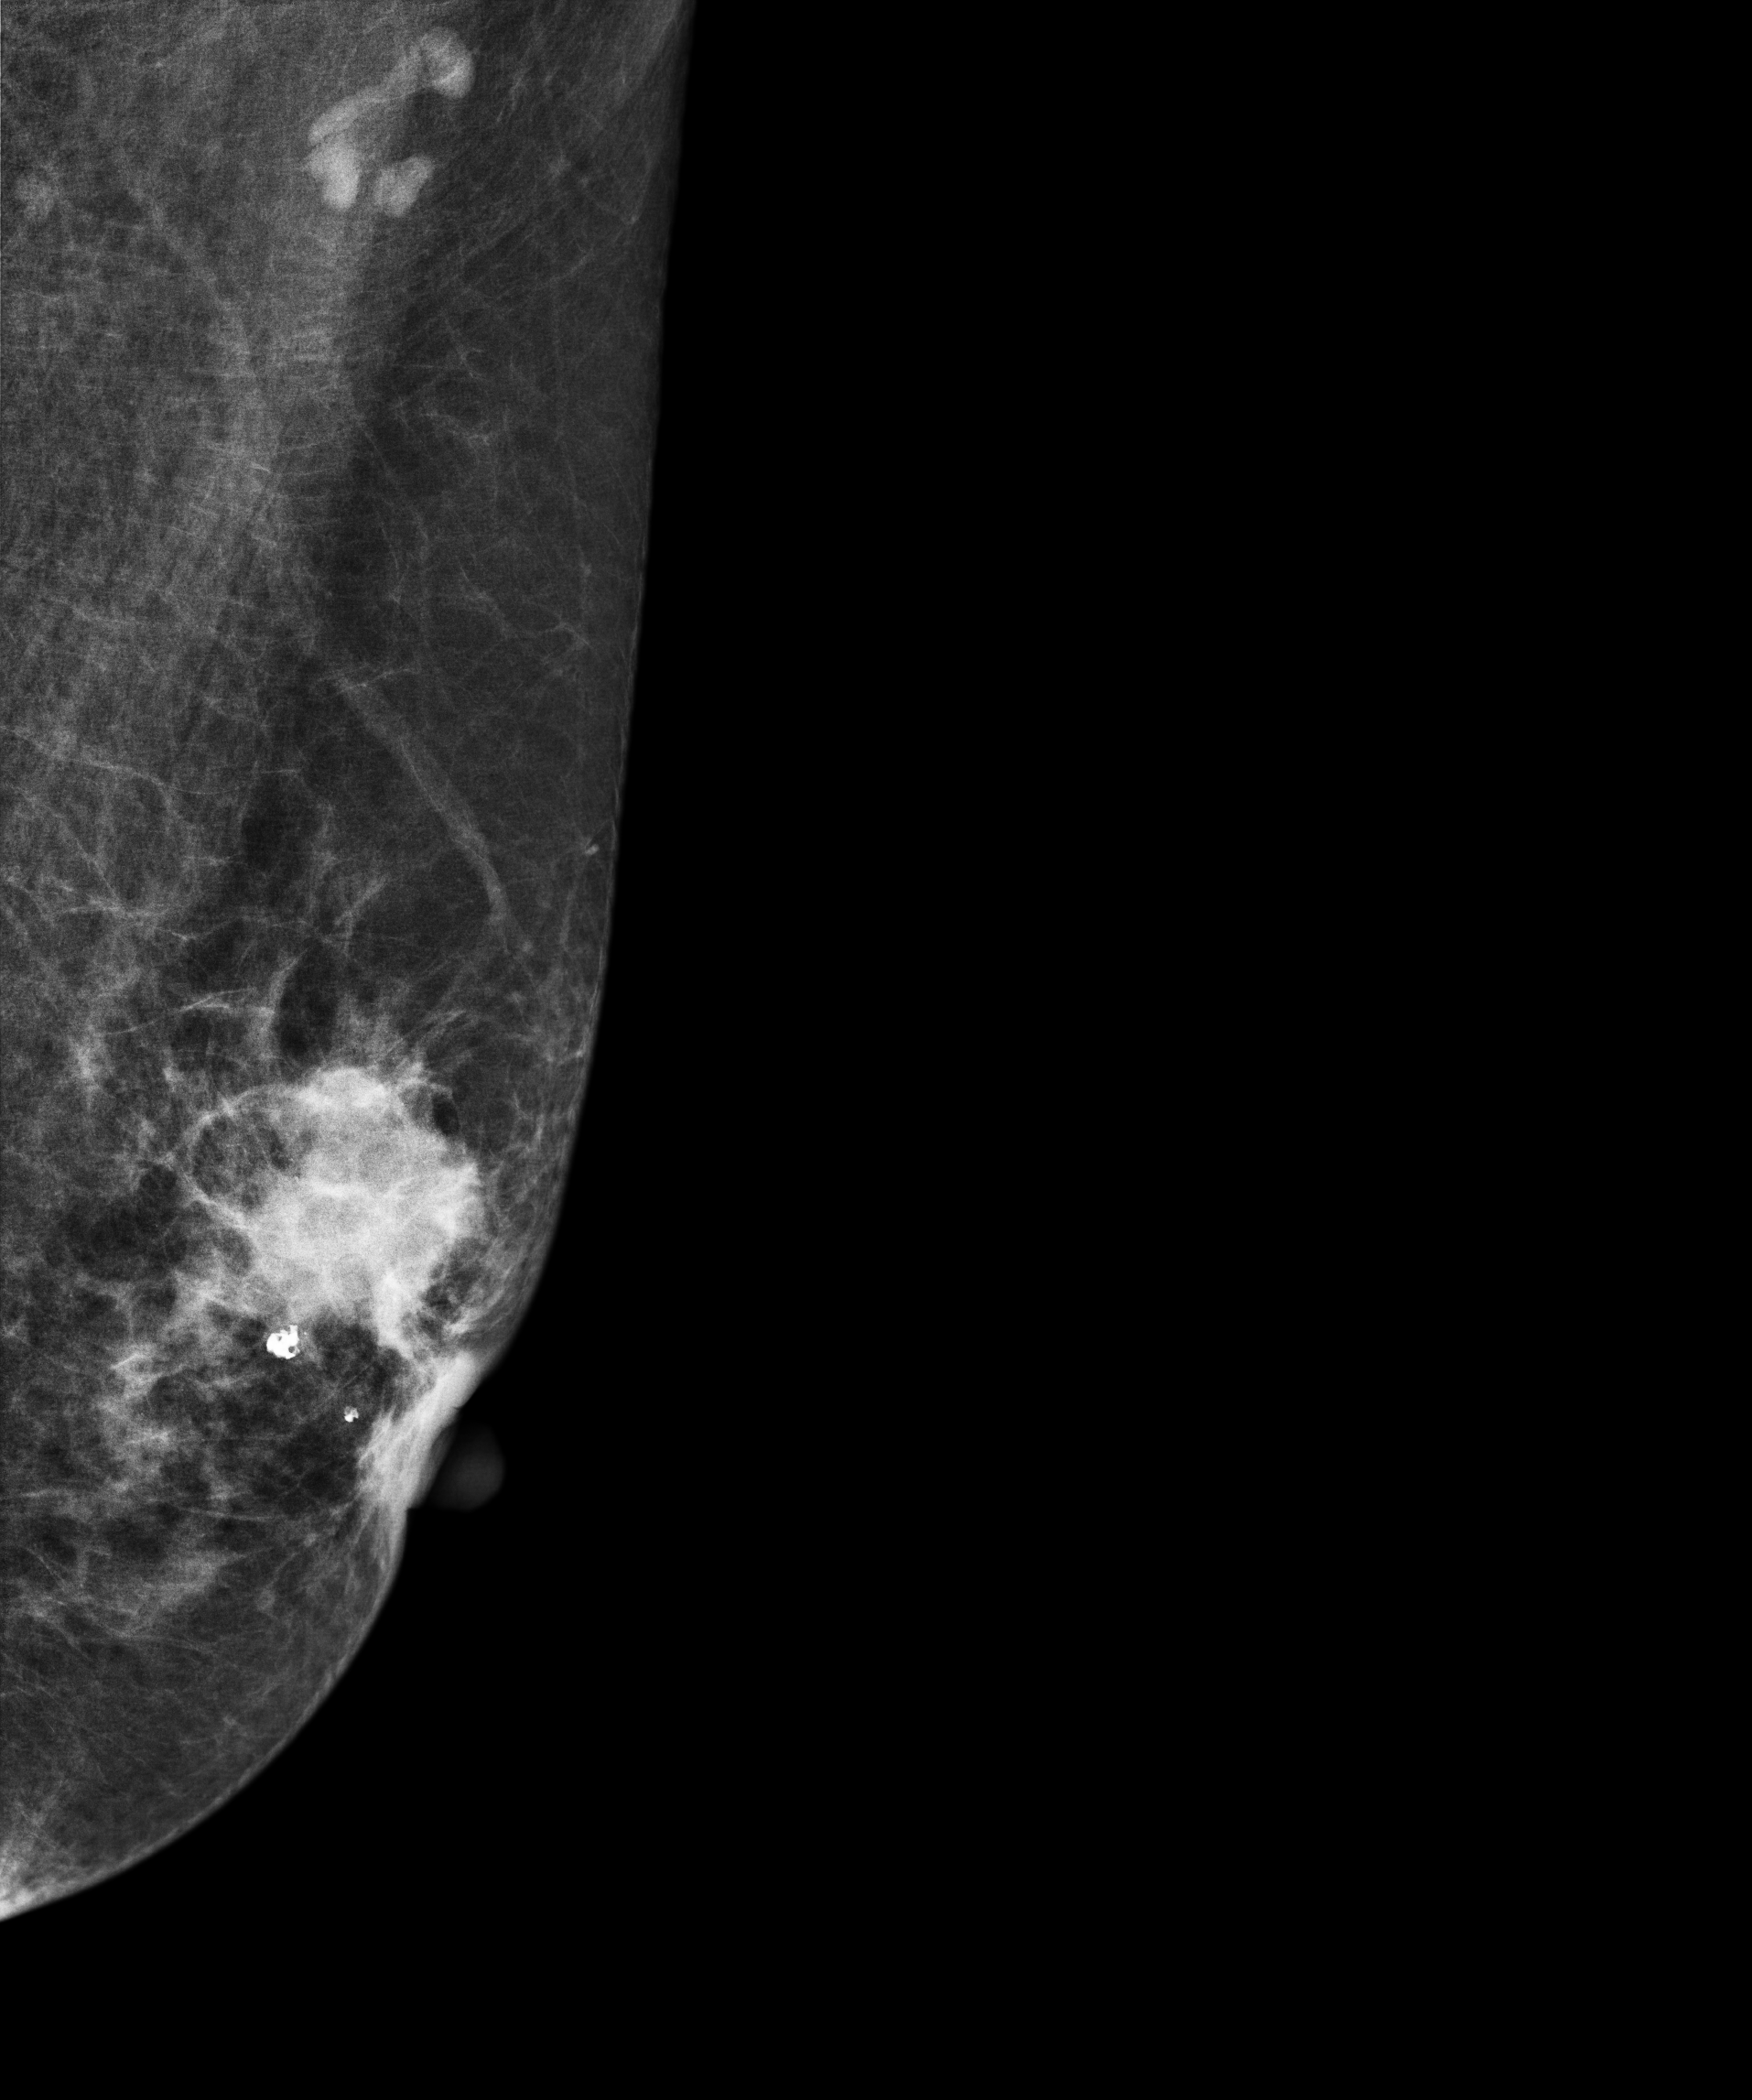
Digital mammography. Left breast, MLO projection. 62 y/o patient.
This breast has a mass and calcifications, biopsy-confirmed malignant.